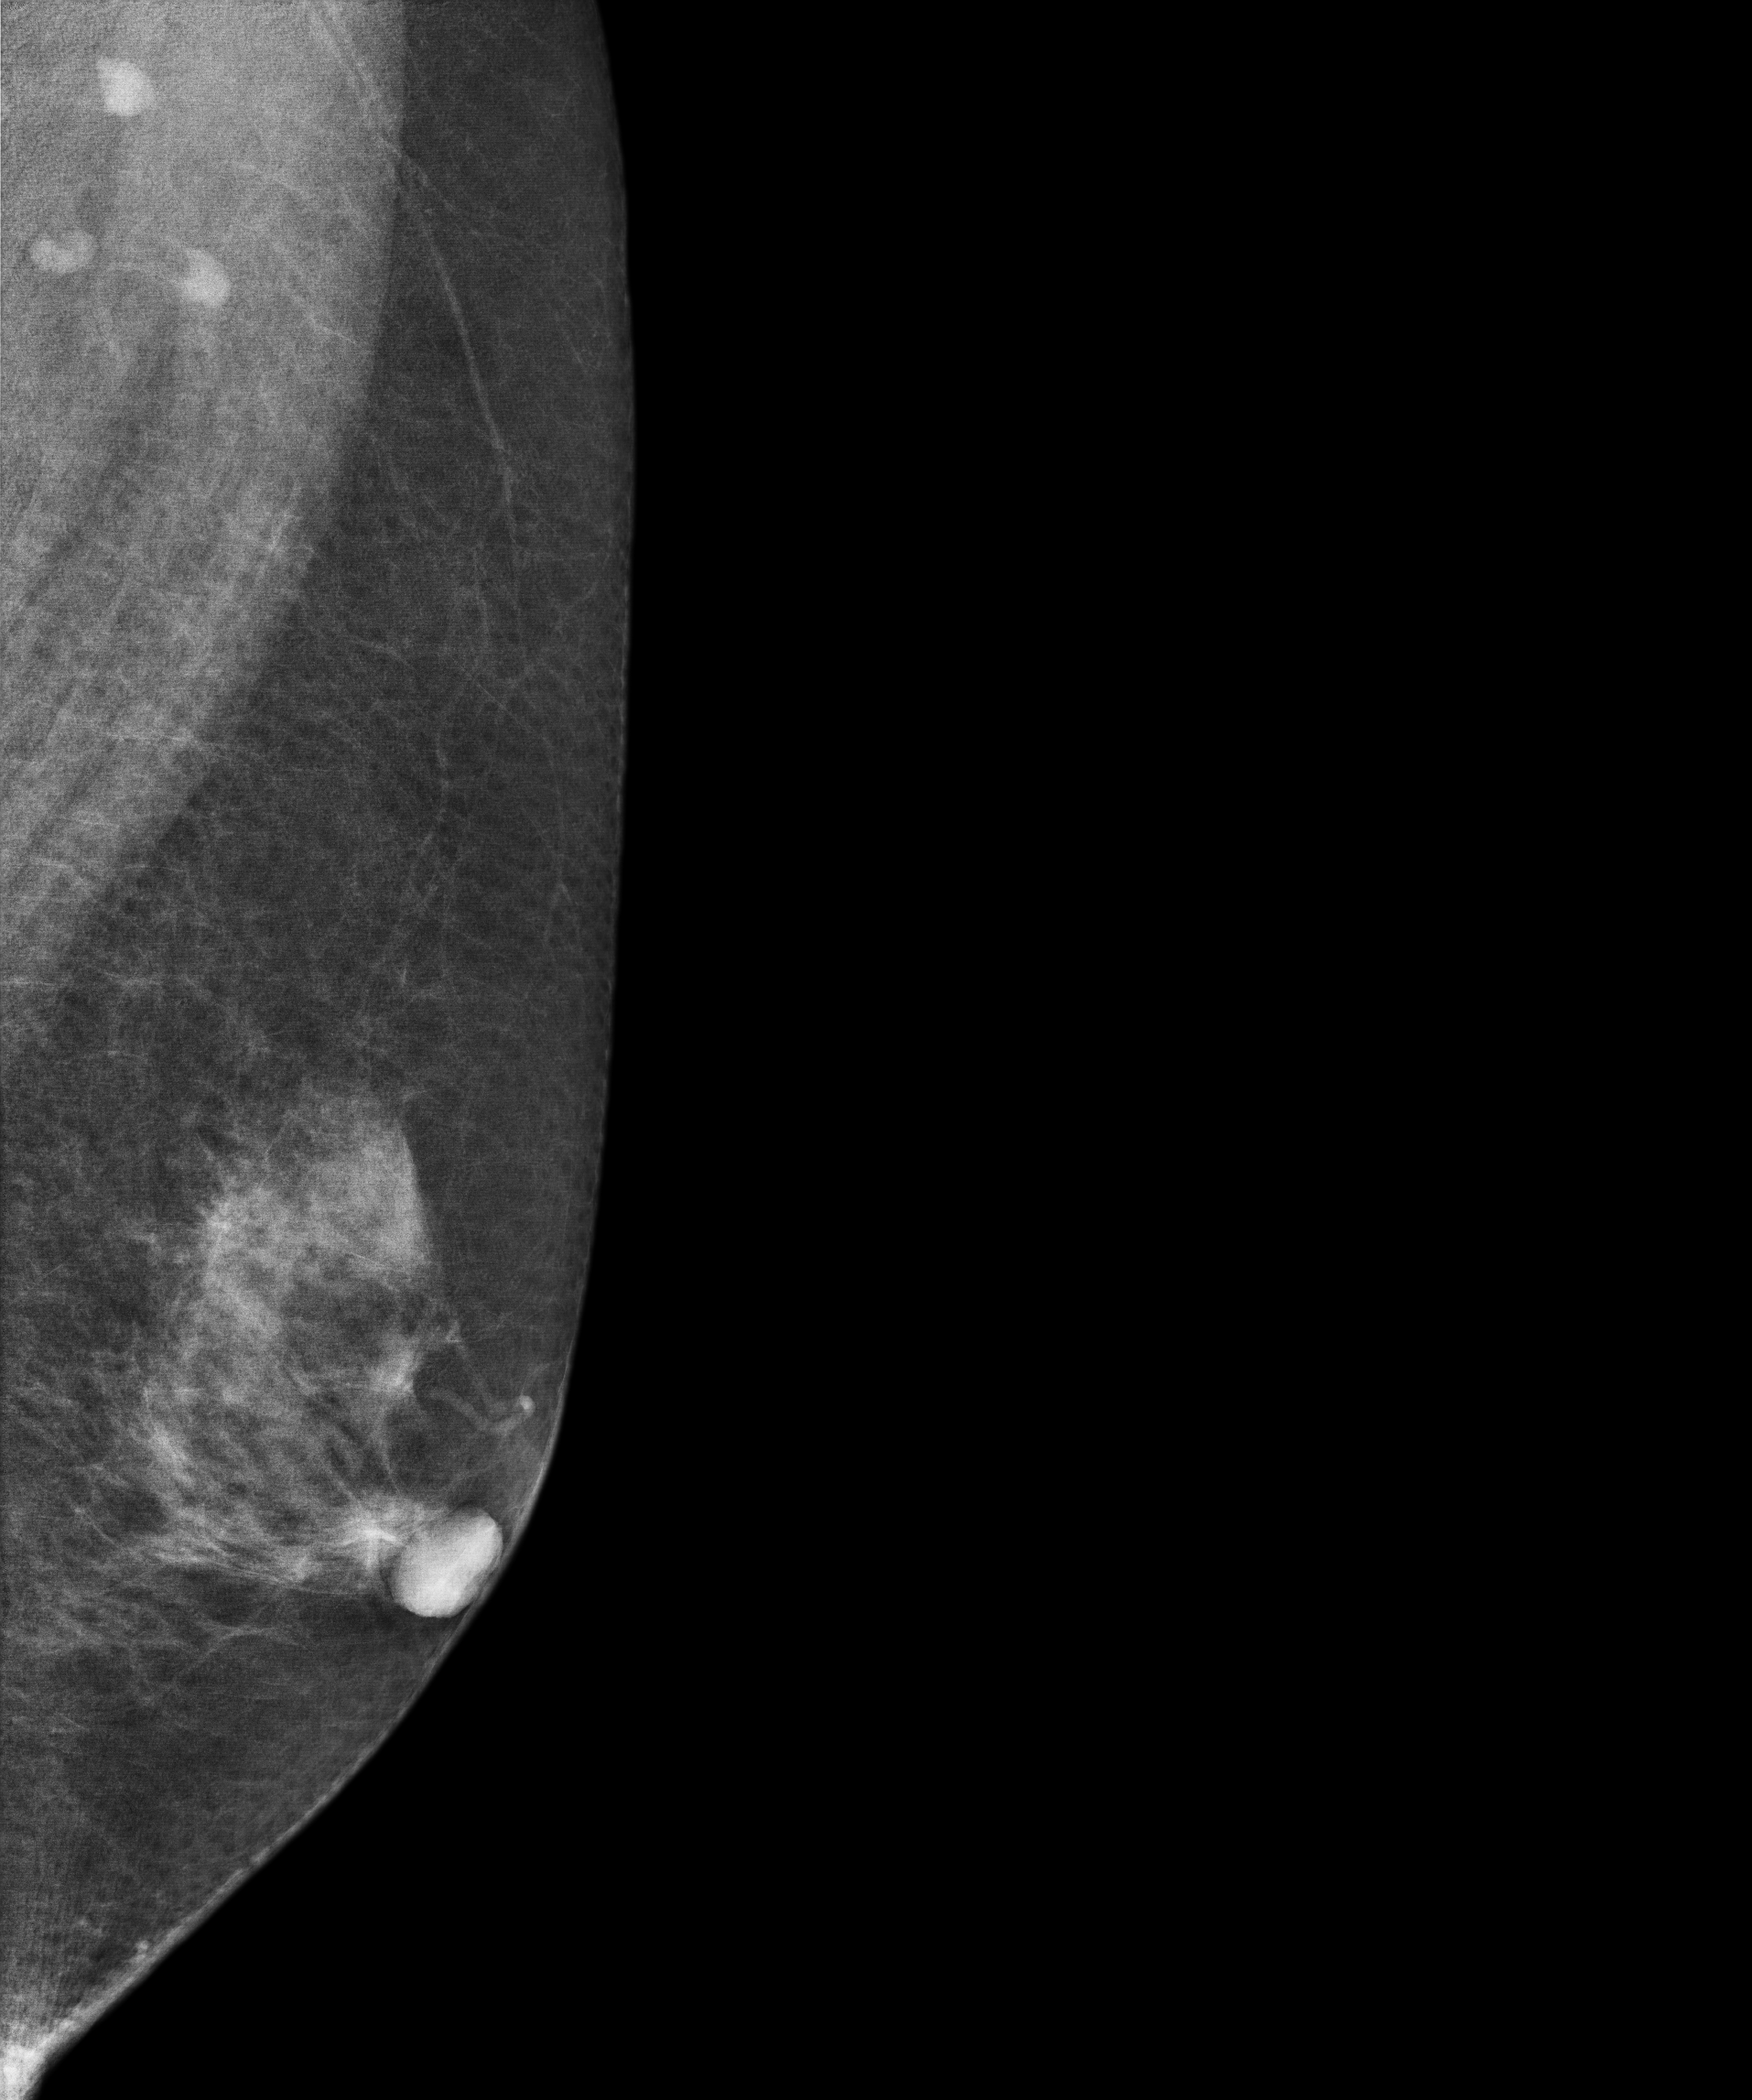
Digital mammography. Left breast, medio-lateral oblique projection. 55-year-old patient.
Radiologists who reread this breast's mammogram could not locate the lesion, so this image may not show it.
This breast has a mass, biopsy-proven benign.